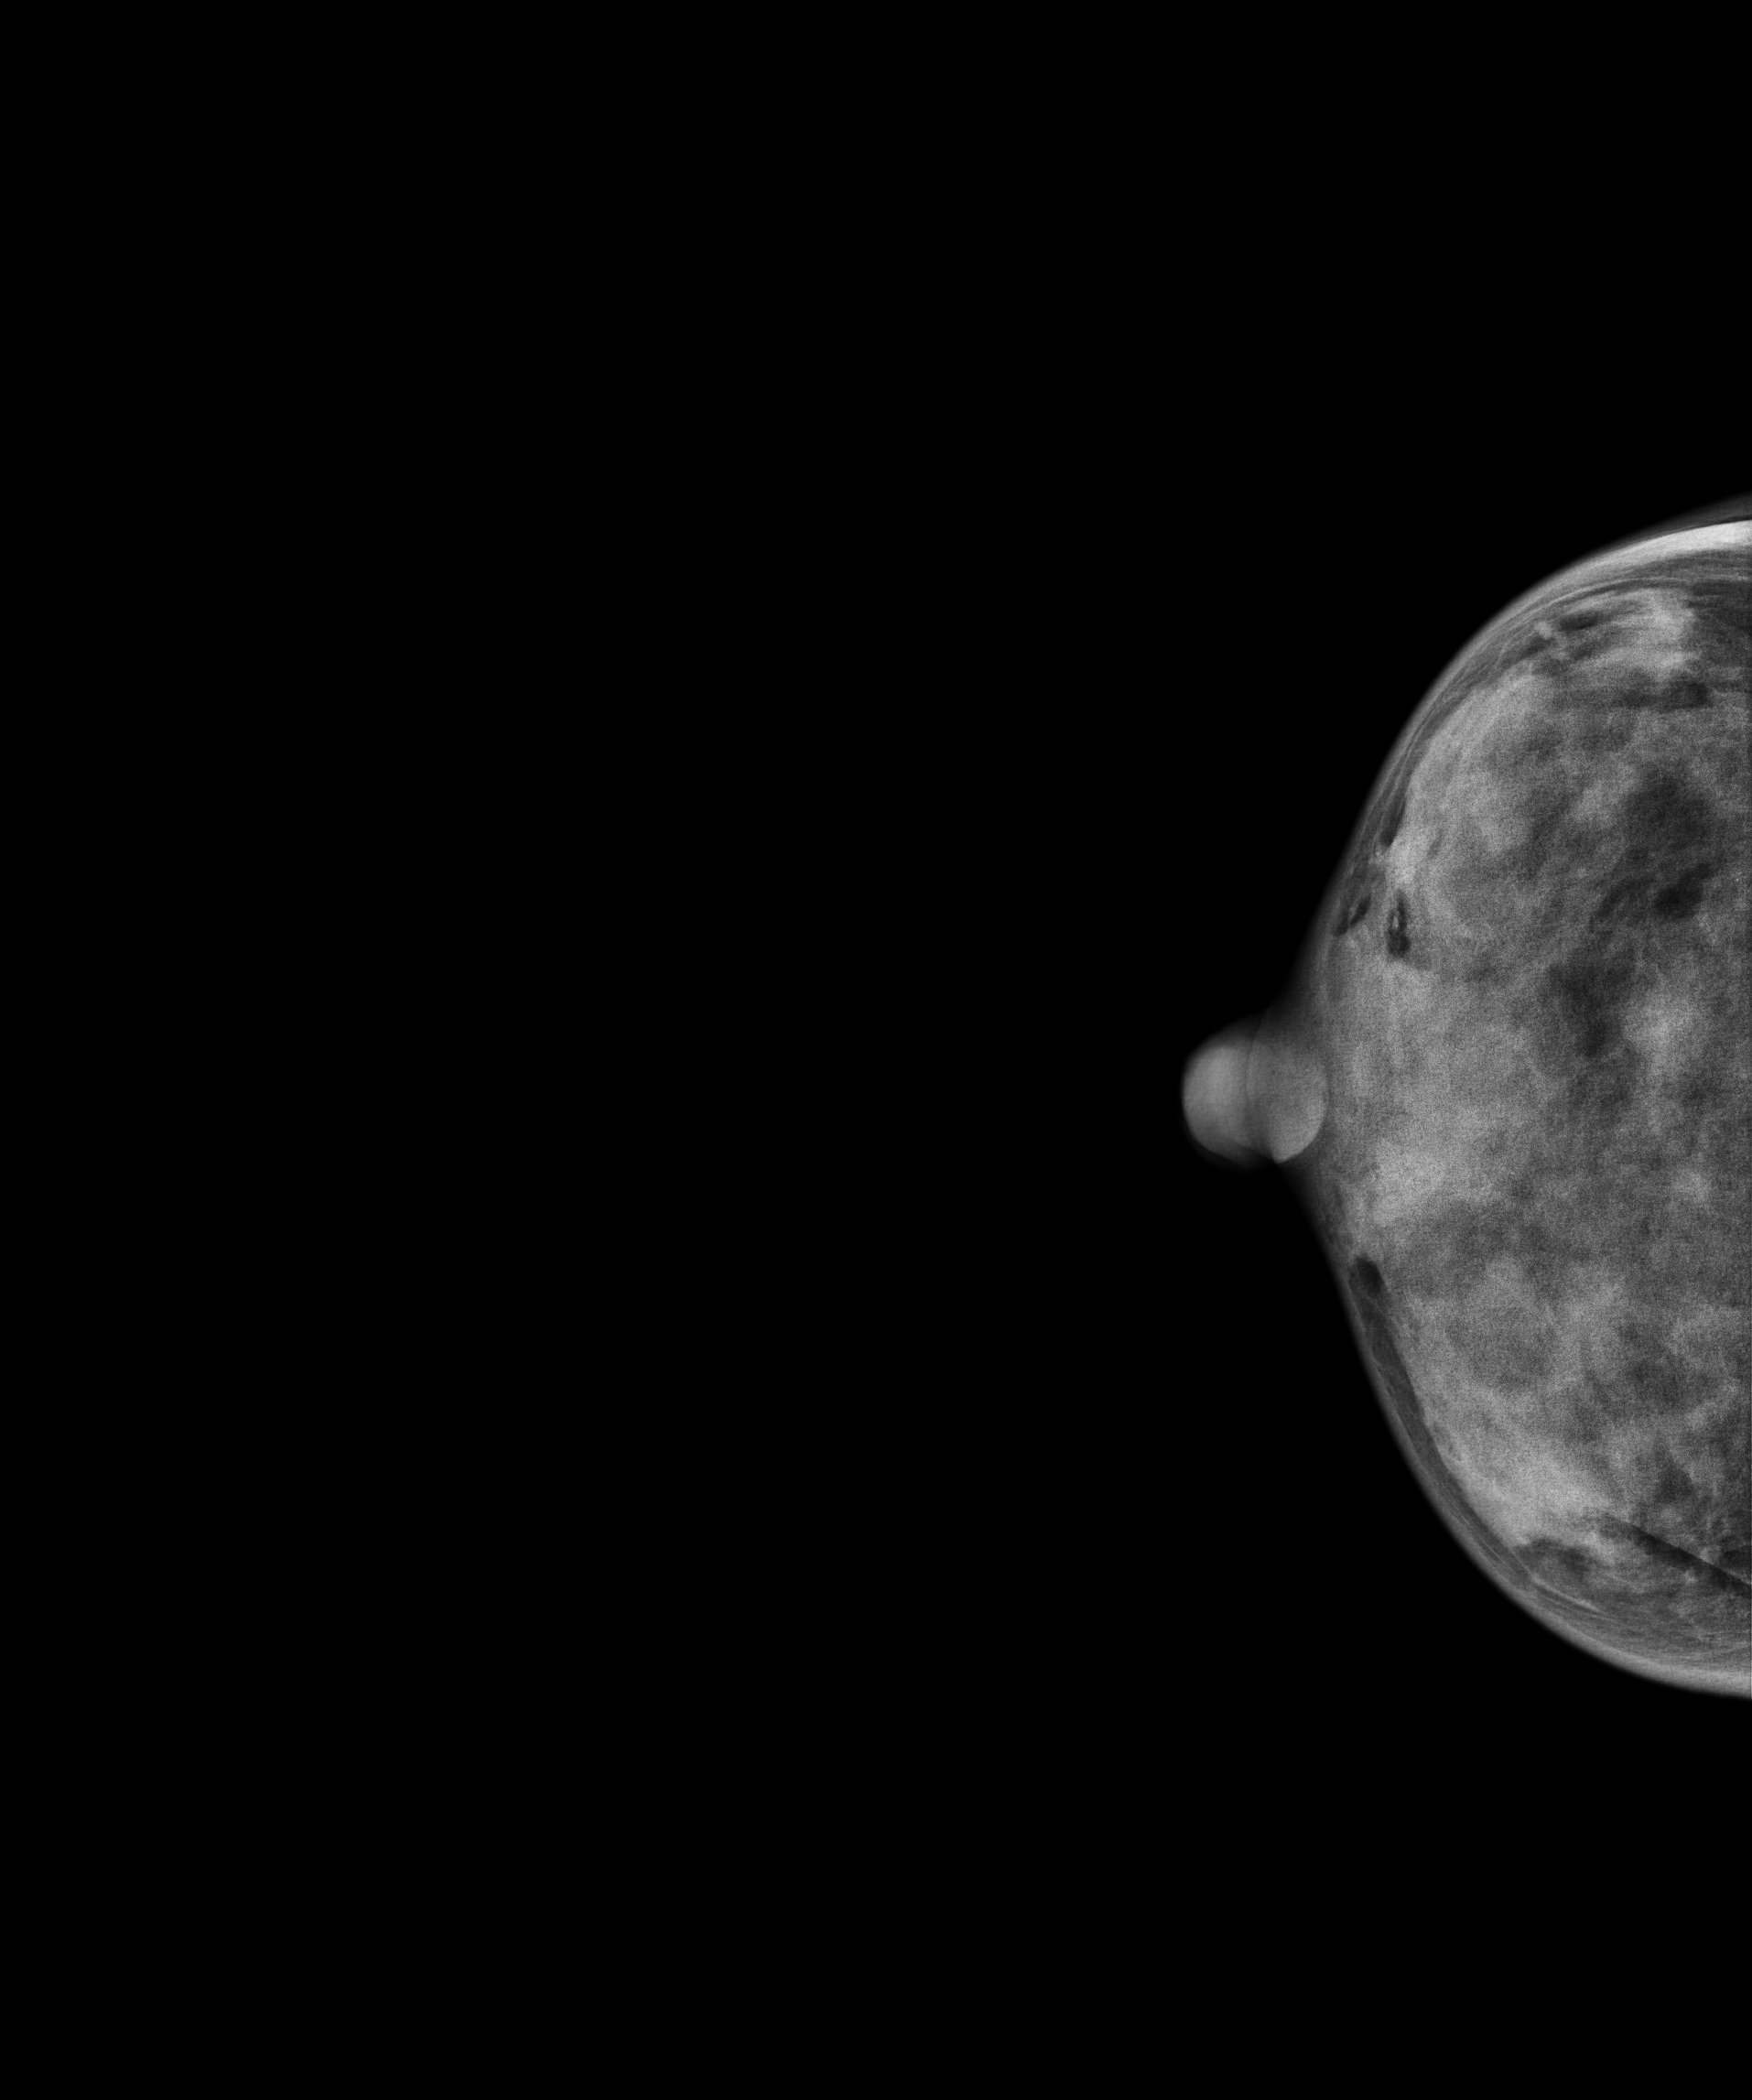
Digital mammography. Right breast, cranio-caudal projection. Patient age 31.
This breast has calcifications, biopsy-proven malignant. Molecular subtype: luminal A.